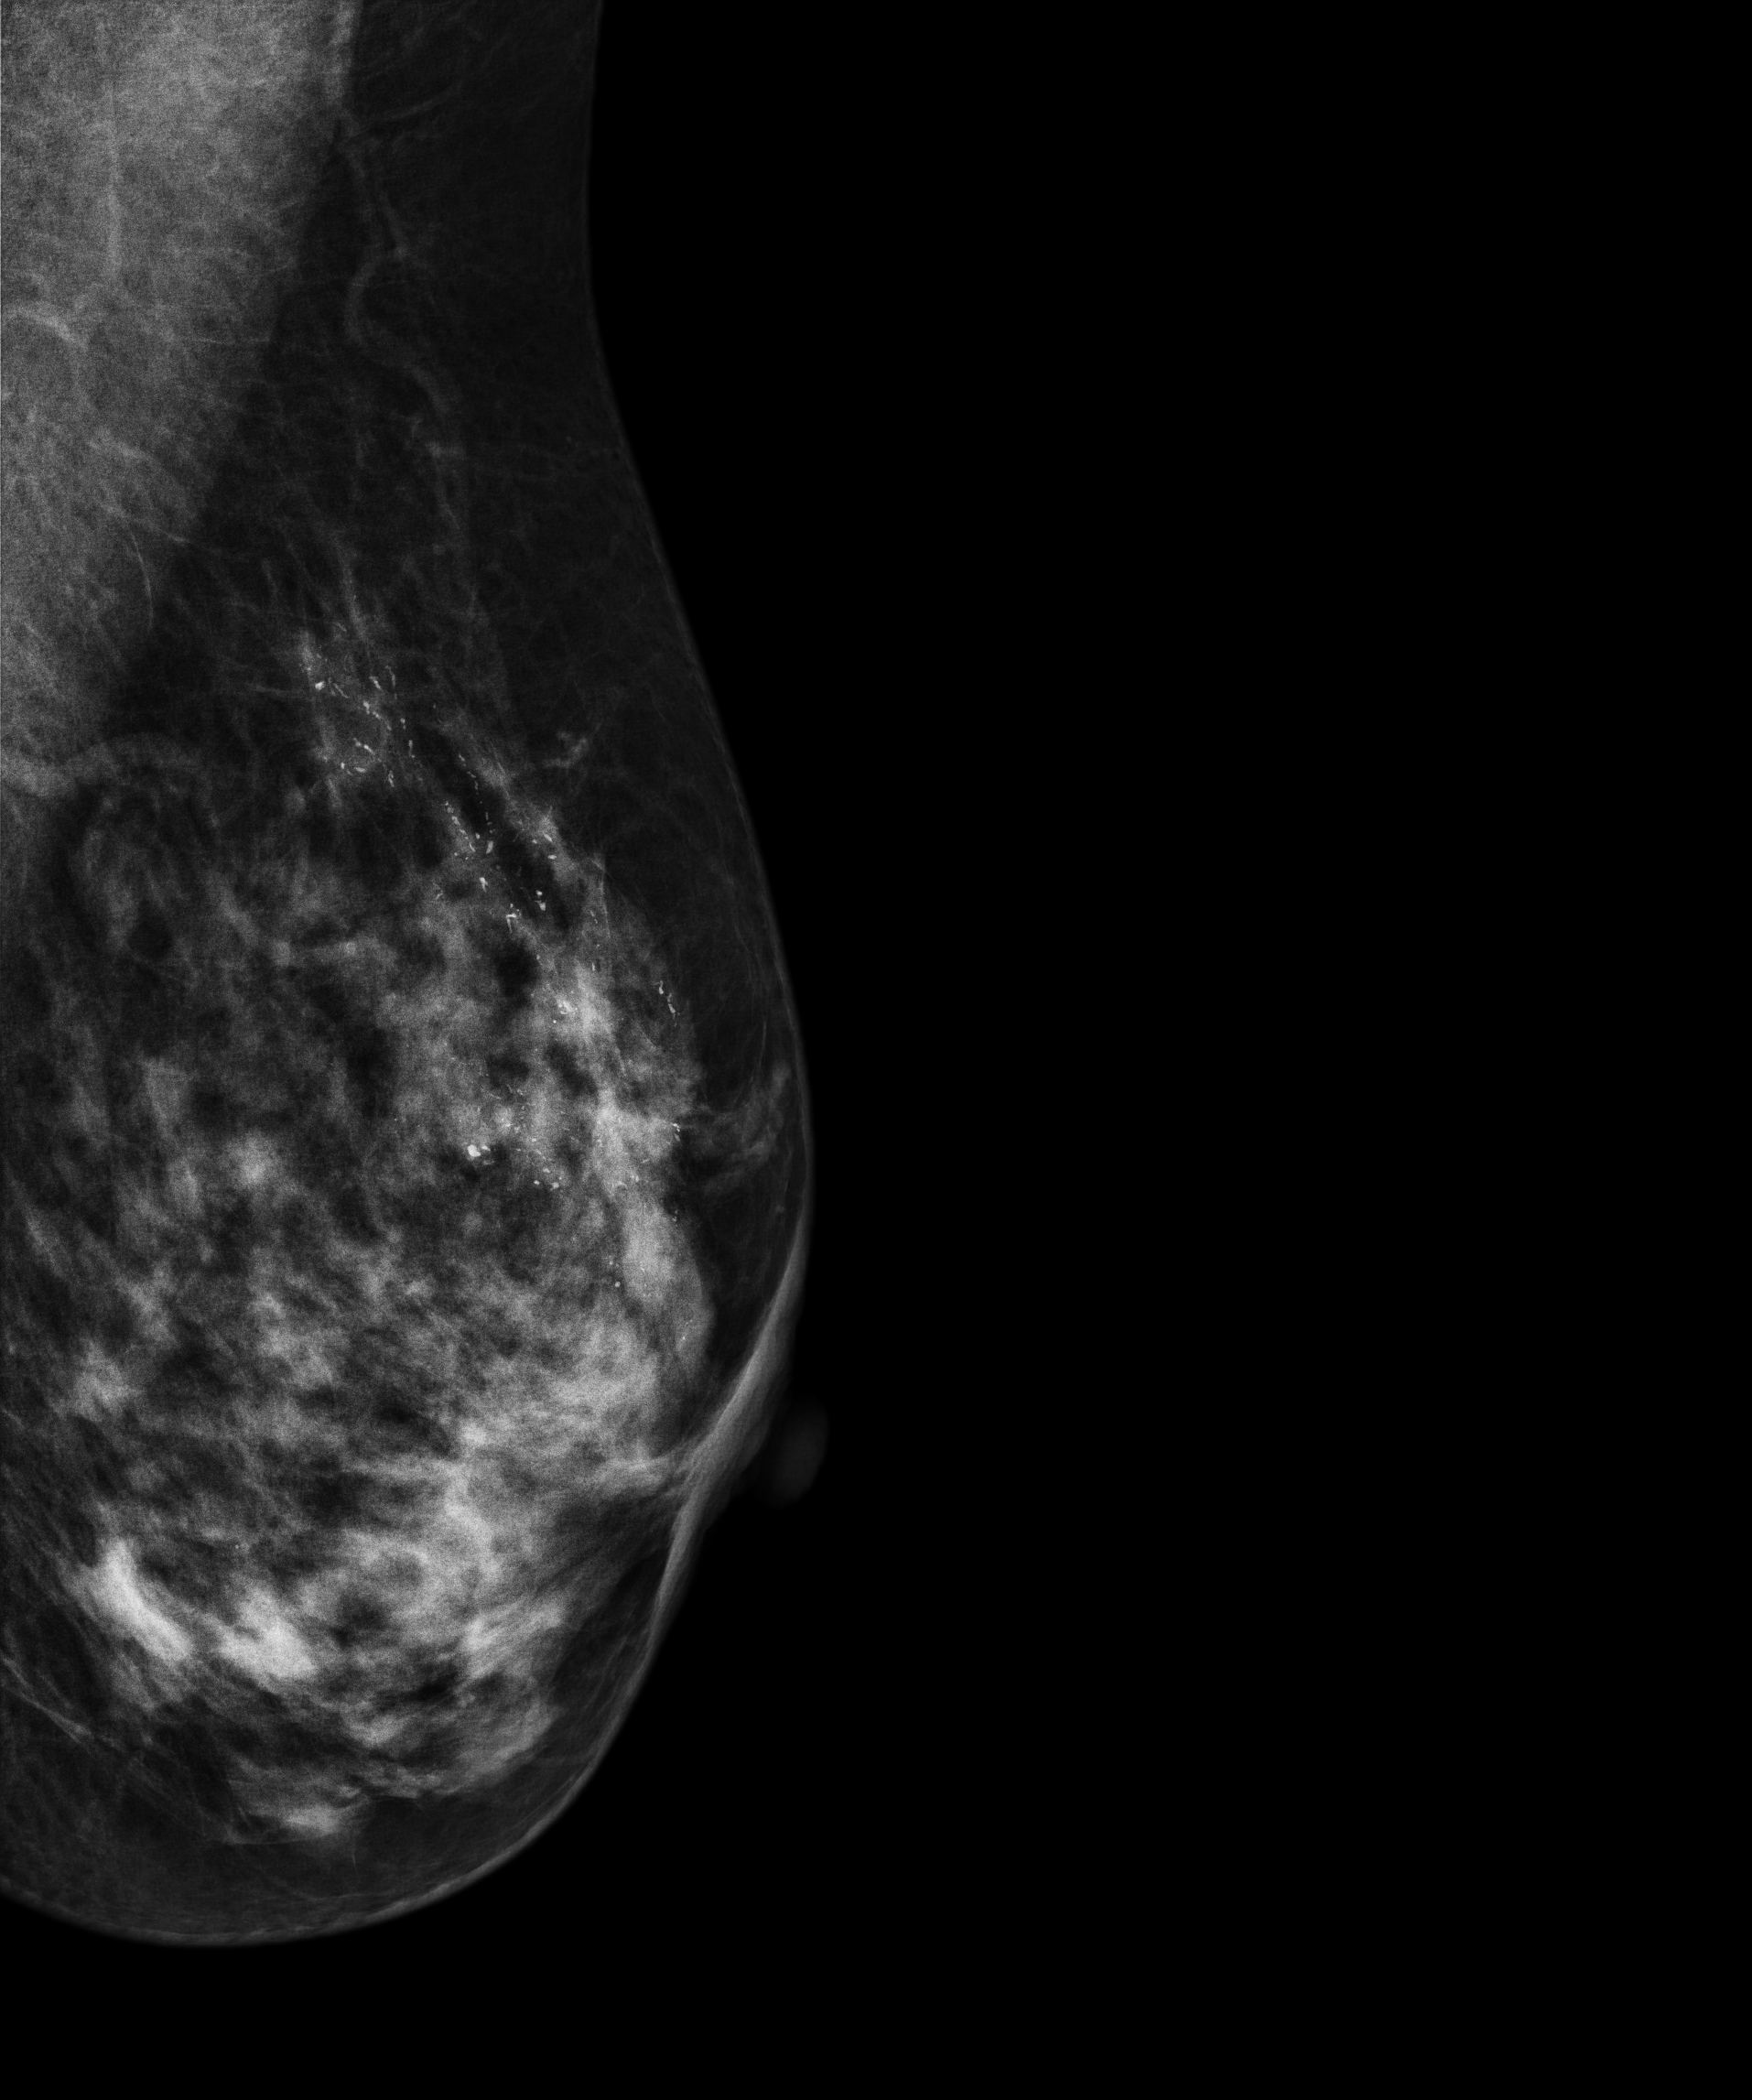
MLO mammogram of the left breast. 60 y/o patient.
This breast has calcifications, biopsy-proven malignant. Molecular subtype: luminal A.